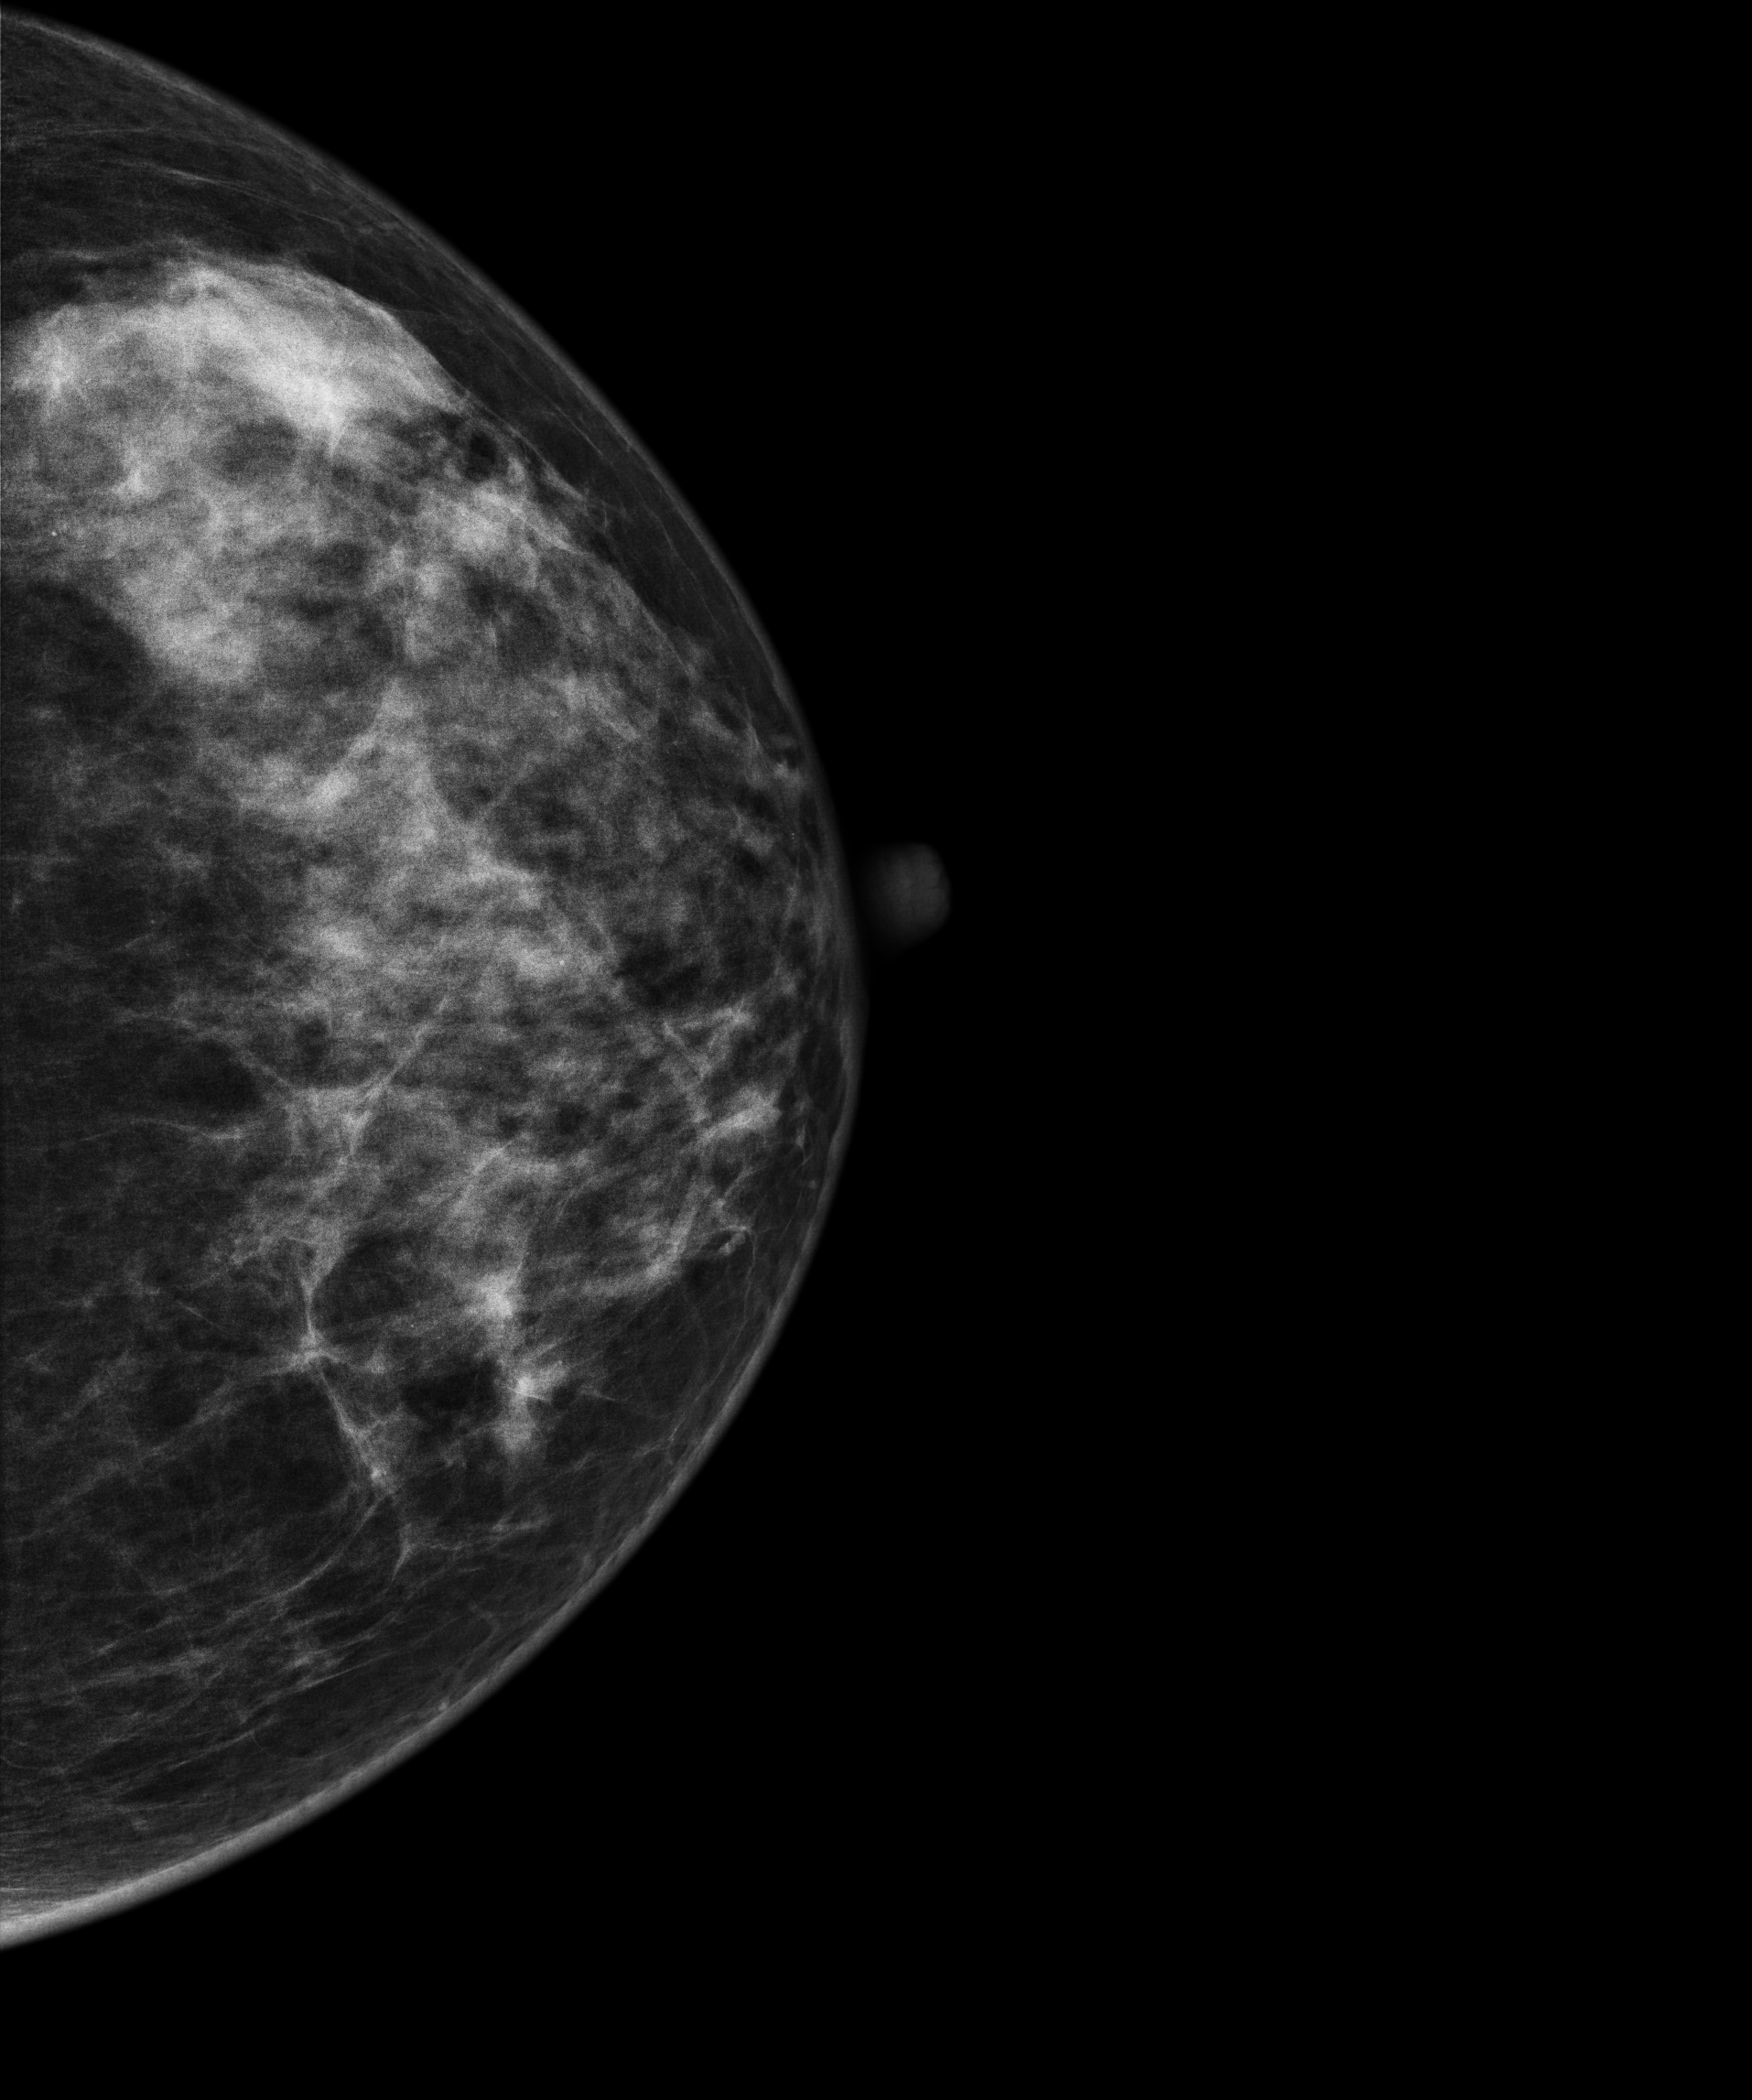
Mammogram — left CC. 40 y/o patient.
Contralateral breast — no documented abnormality on this side.